Mammogram — left cranio-caudal. 43-year-old patient.
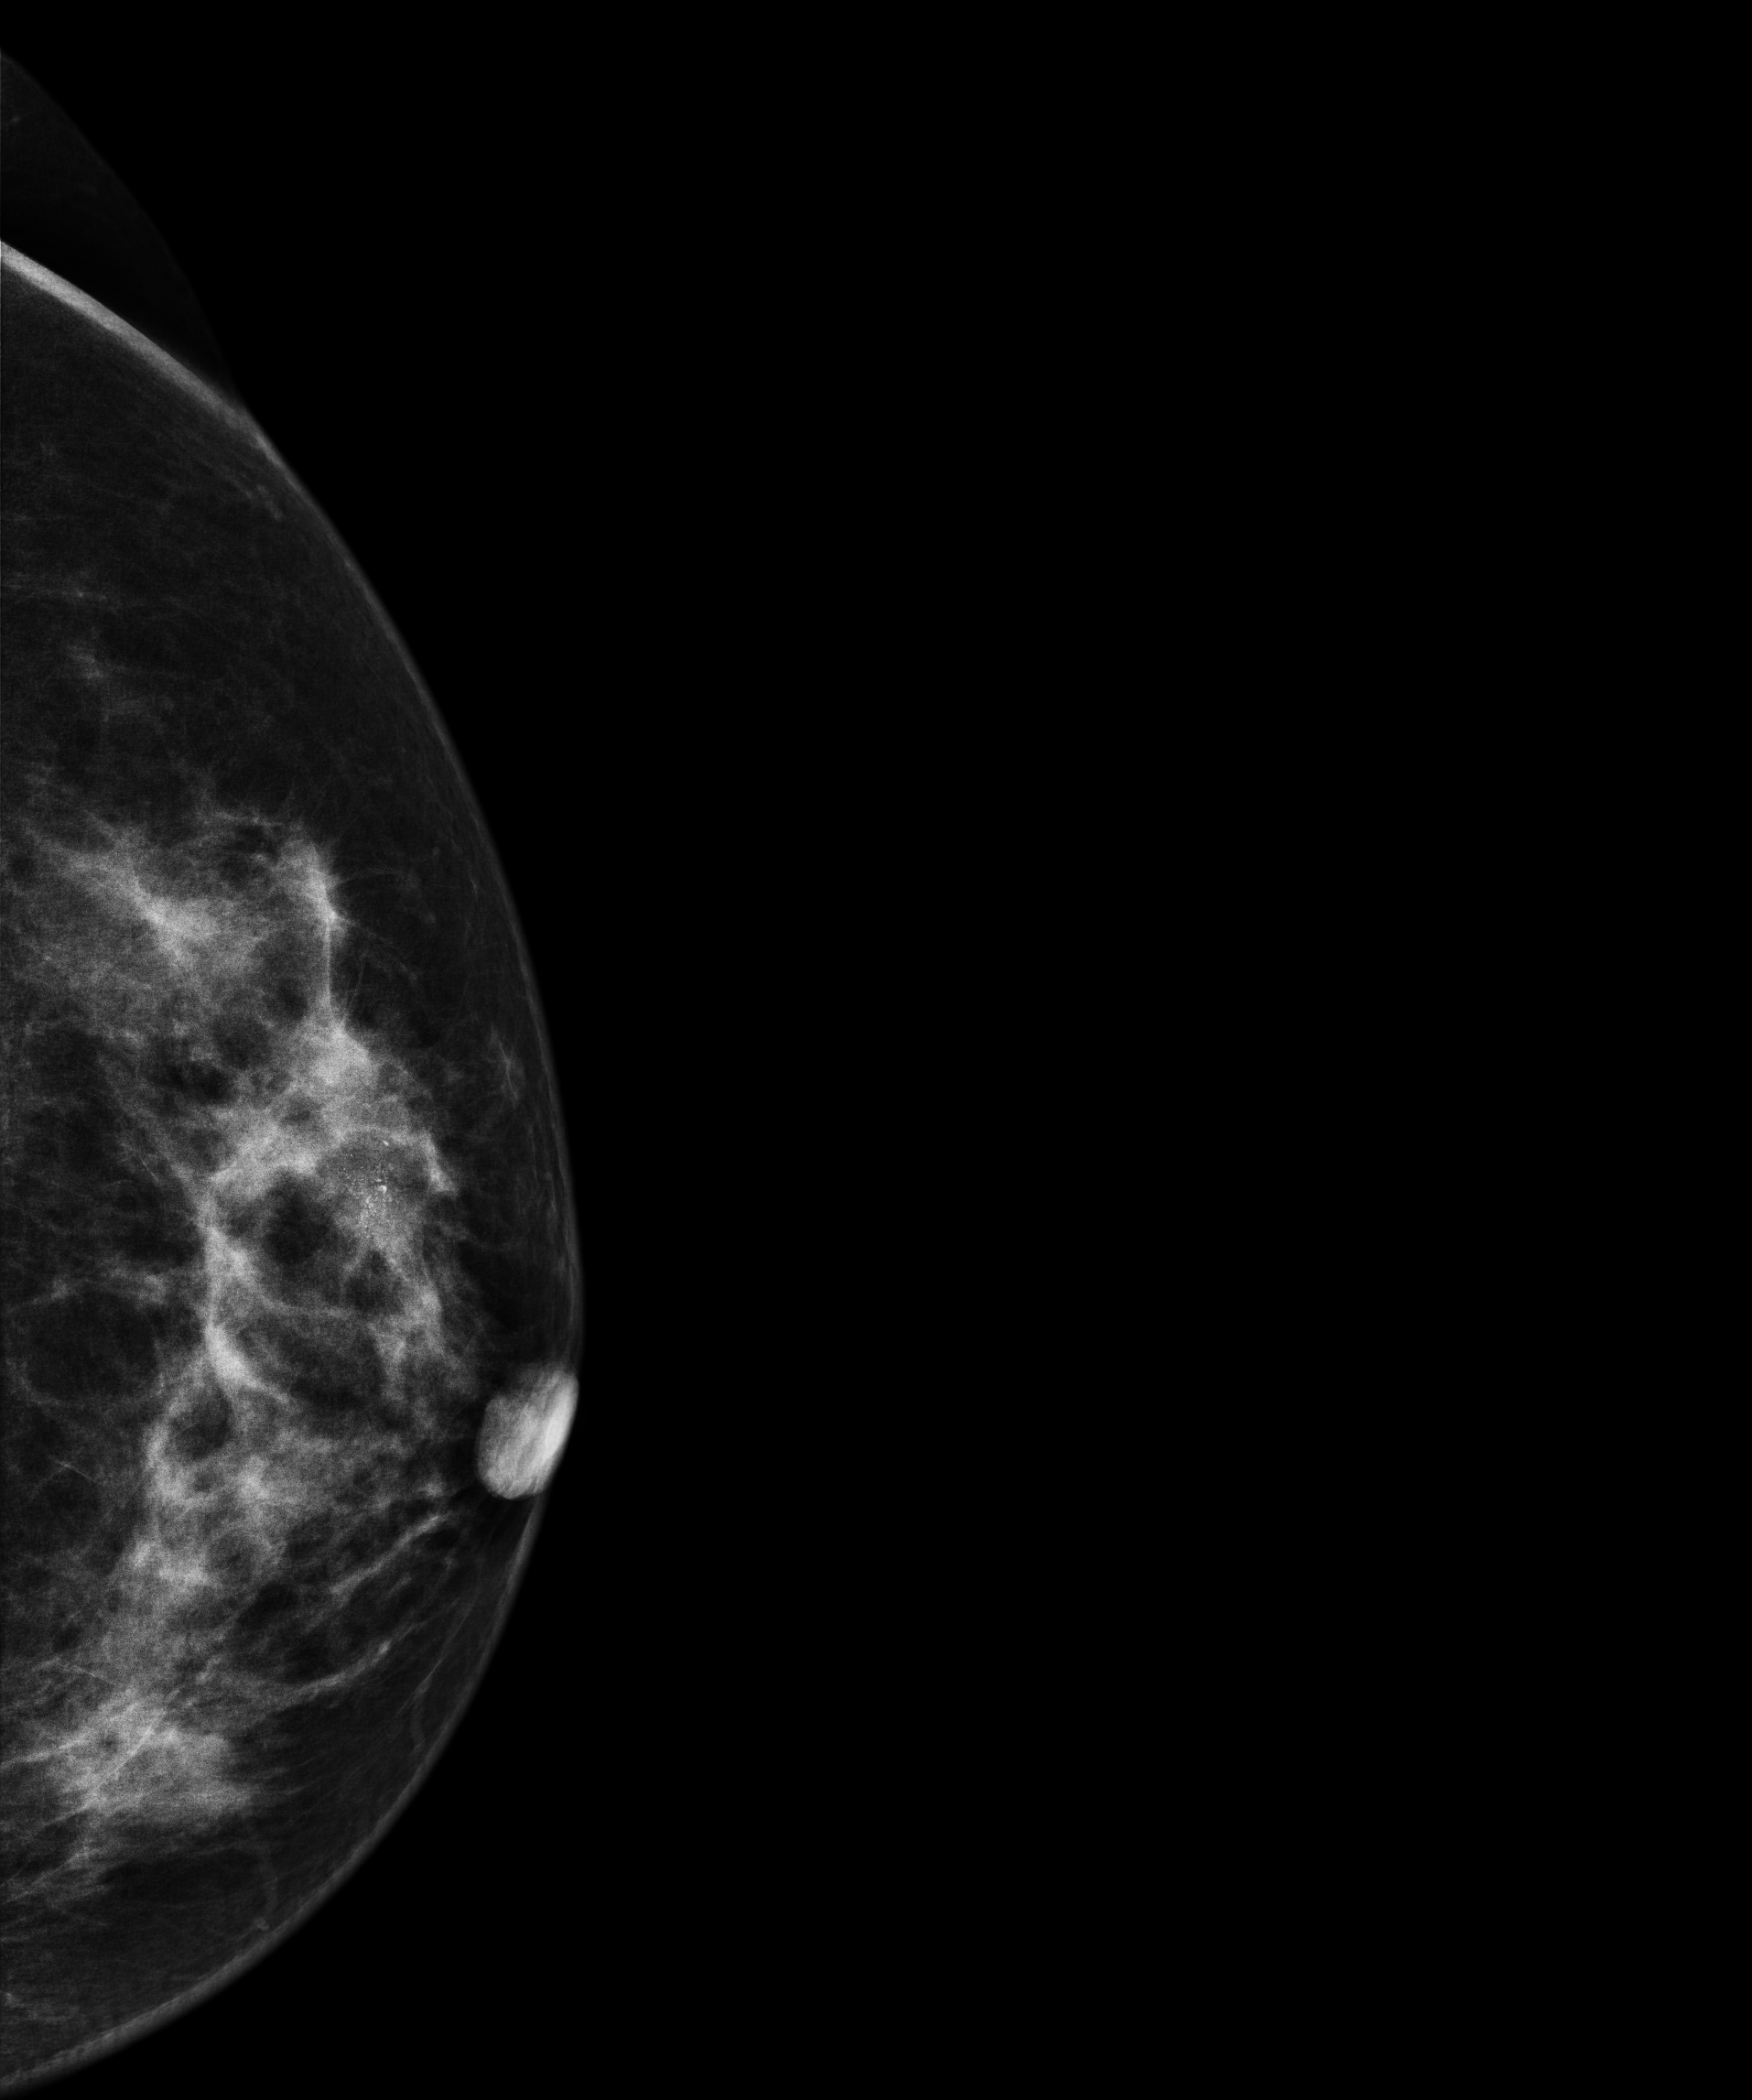
This breast has a mass and calcifications, pathology-confirmed malignant. Molecular subtype: luminal B.